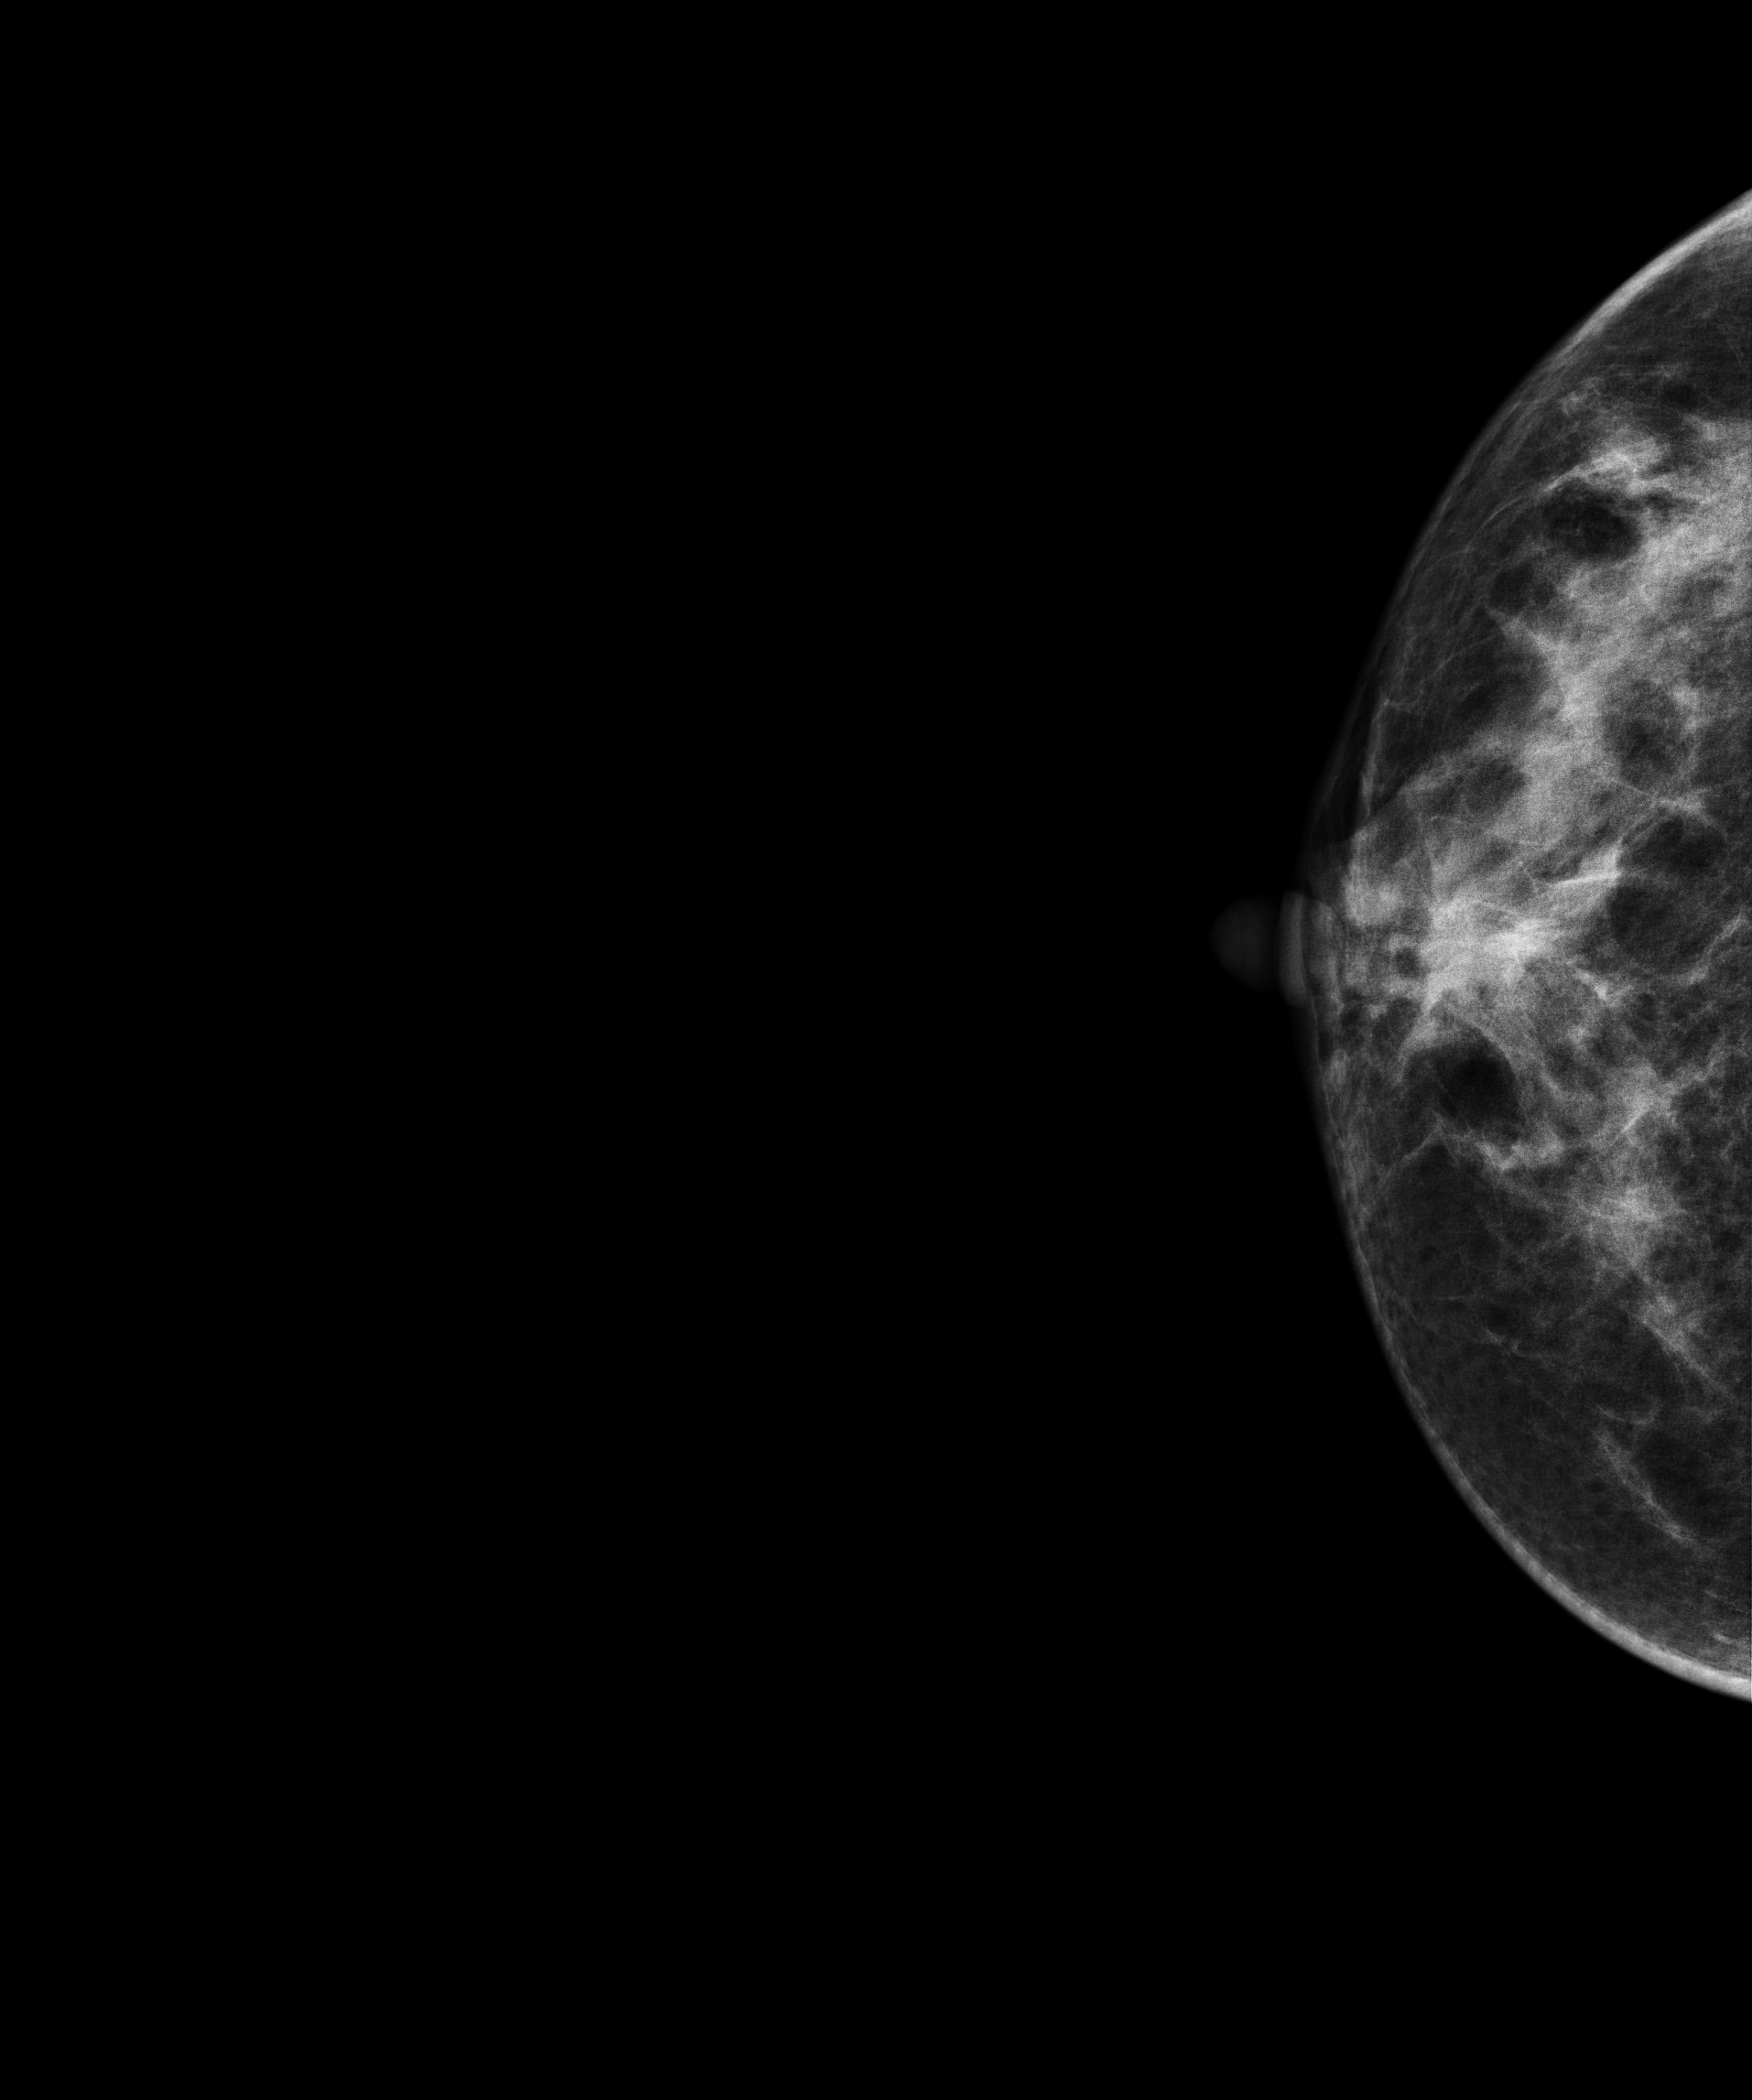
CC mammogram of the right breast. 40 y/o patient.
This breast has a mass, pathology-confirmed malignant. Molecular subtype: luminal B.